Digital mammography. Right breast, CC projection. Patient age 52.
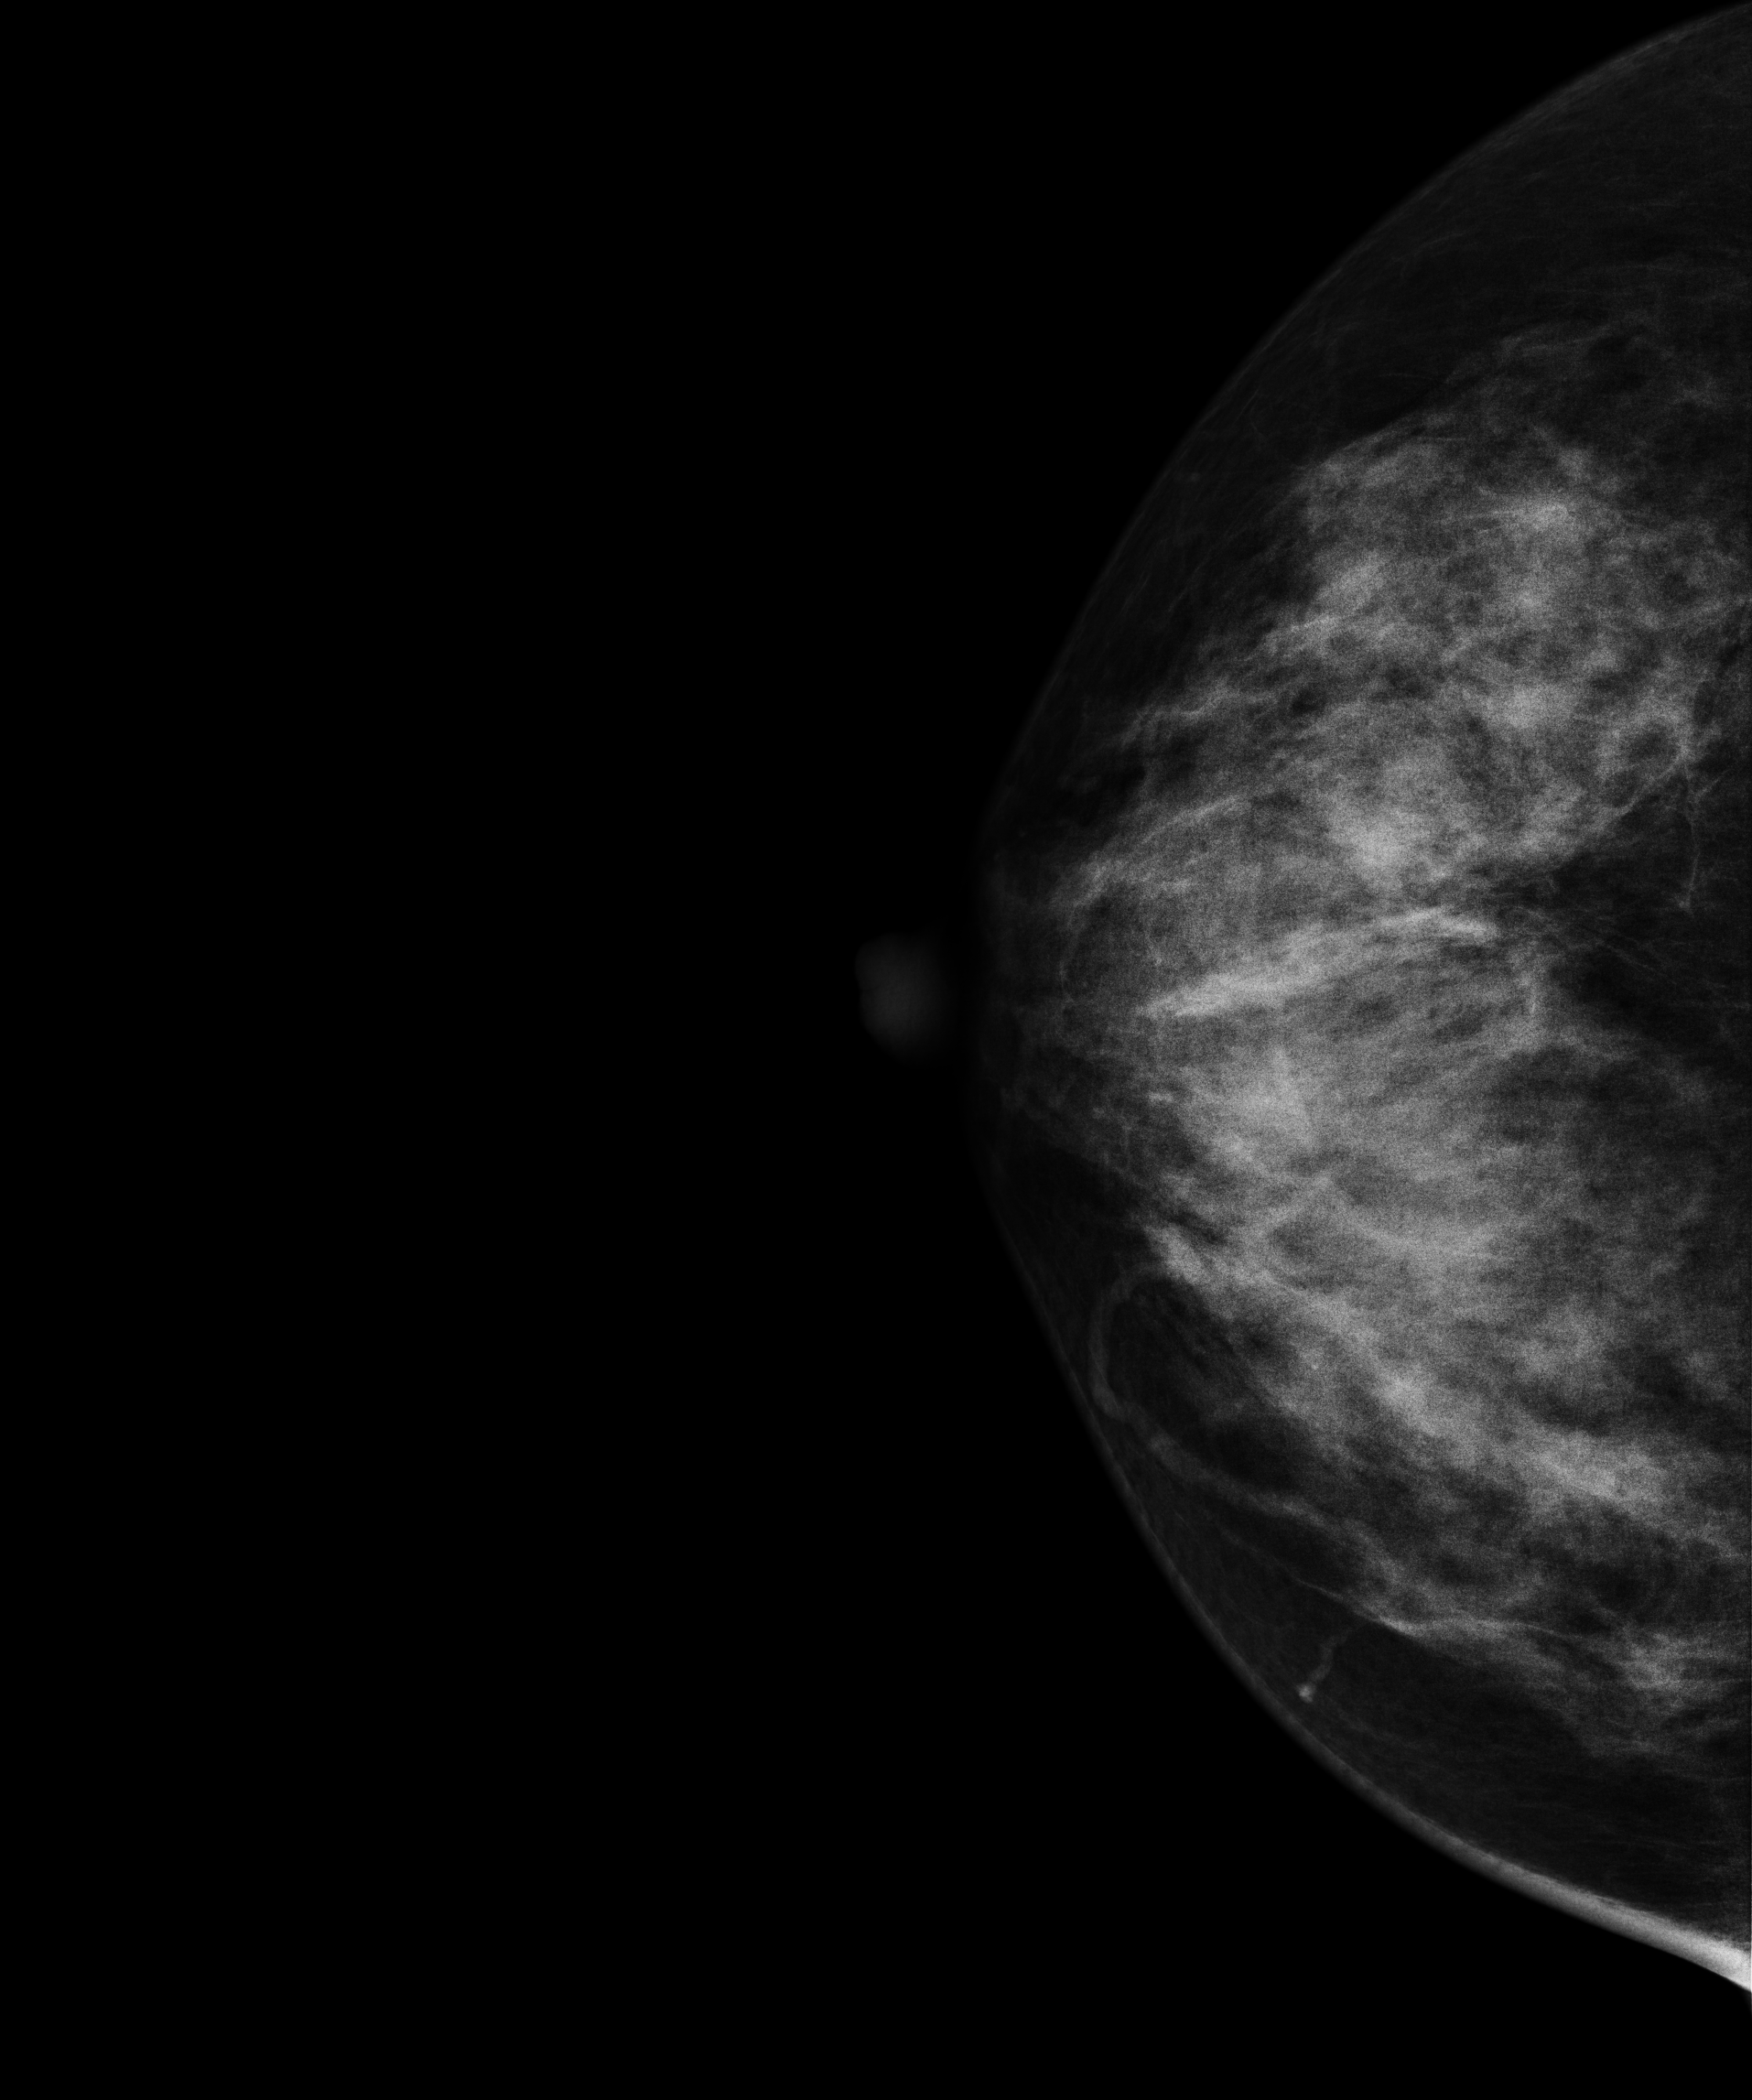
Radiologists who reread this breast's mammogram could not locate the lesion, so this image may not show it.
This breast has a mass, biopsy-proven benign.